Digital mammography. Right breast, cranio-caudal projection. Patient age 26.
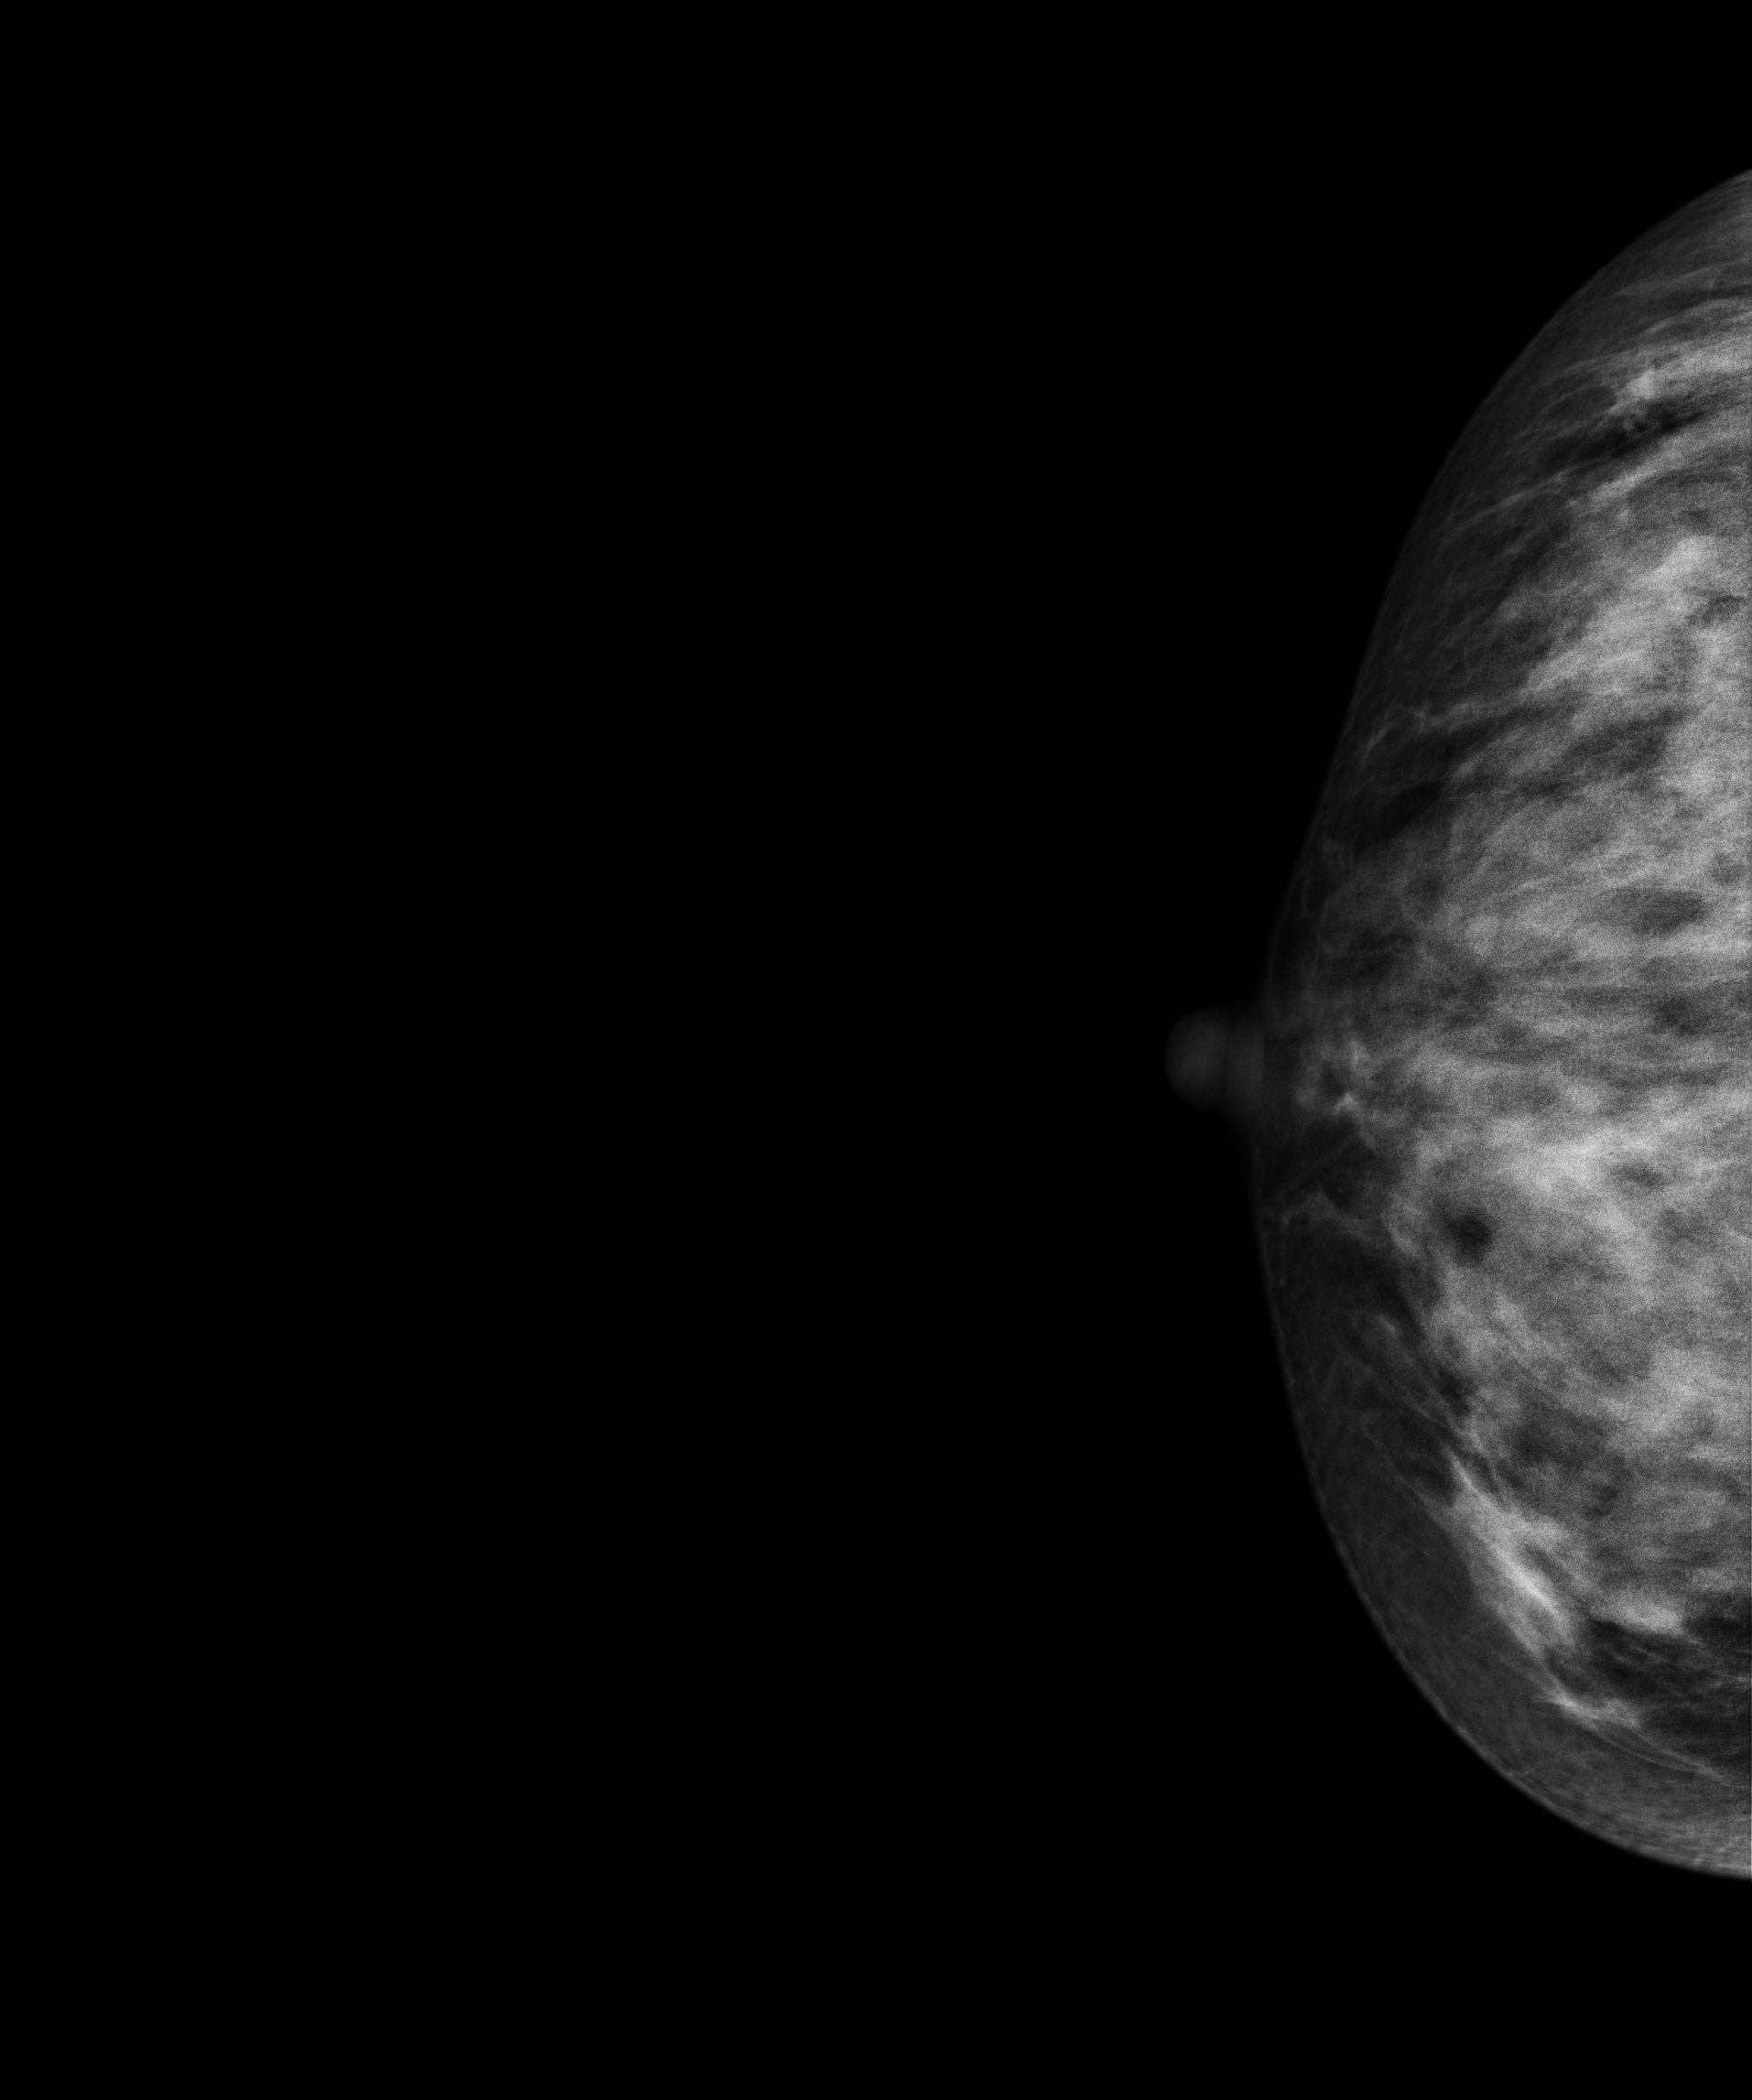
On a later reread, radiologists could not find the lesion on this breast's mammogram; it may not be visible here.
This breast has a mass, biopsy-confirmed benign.